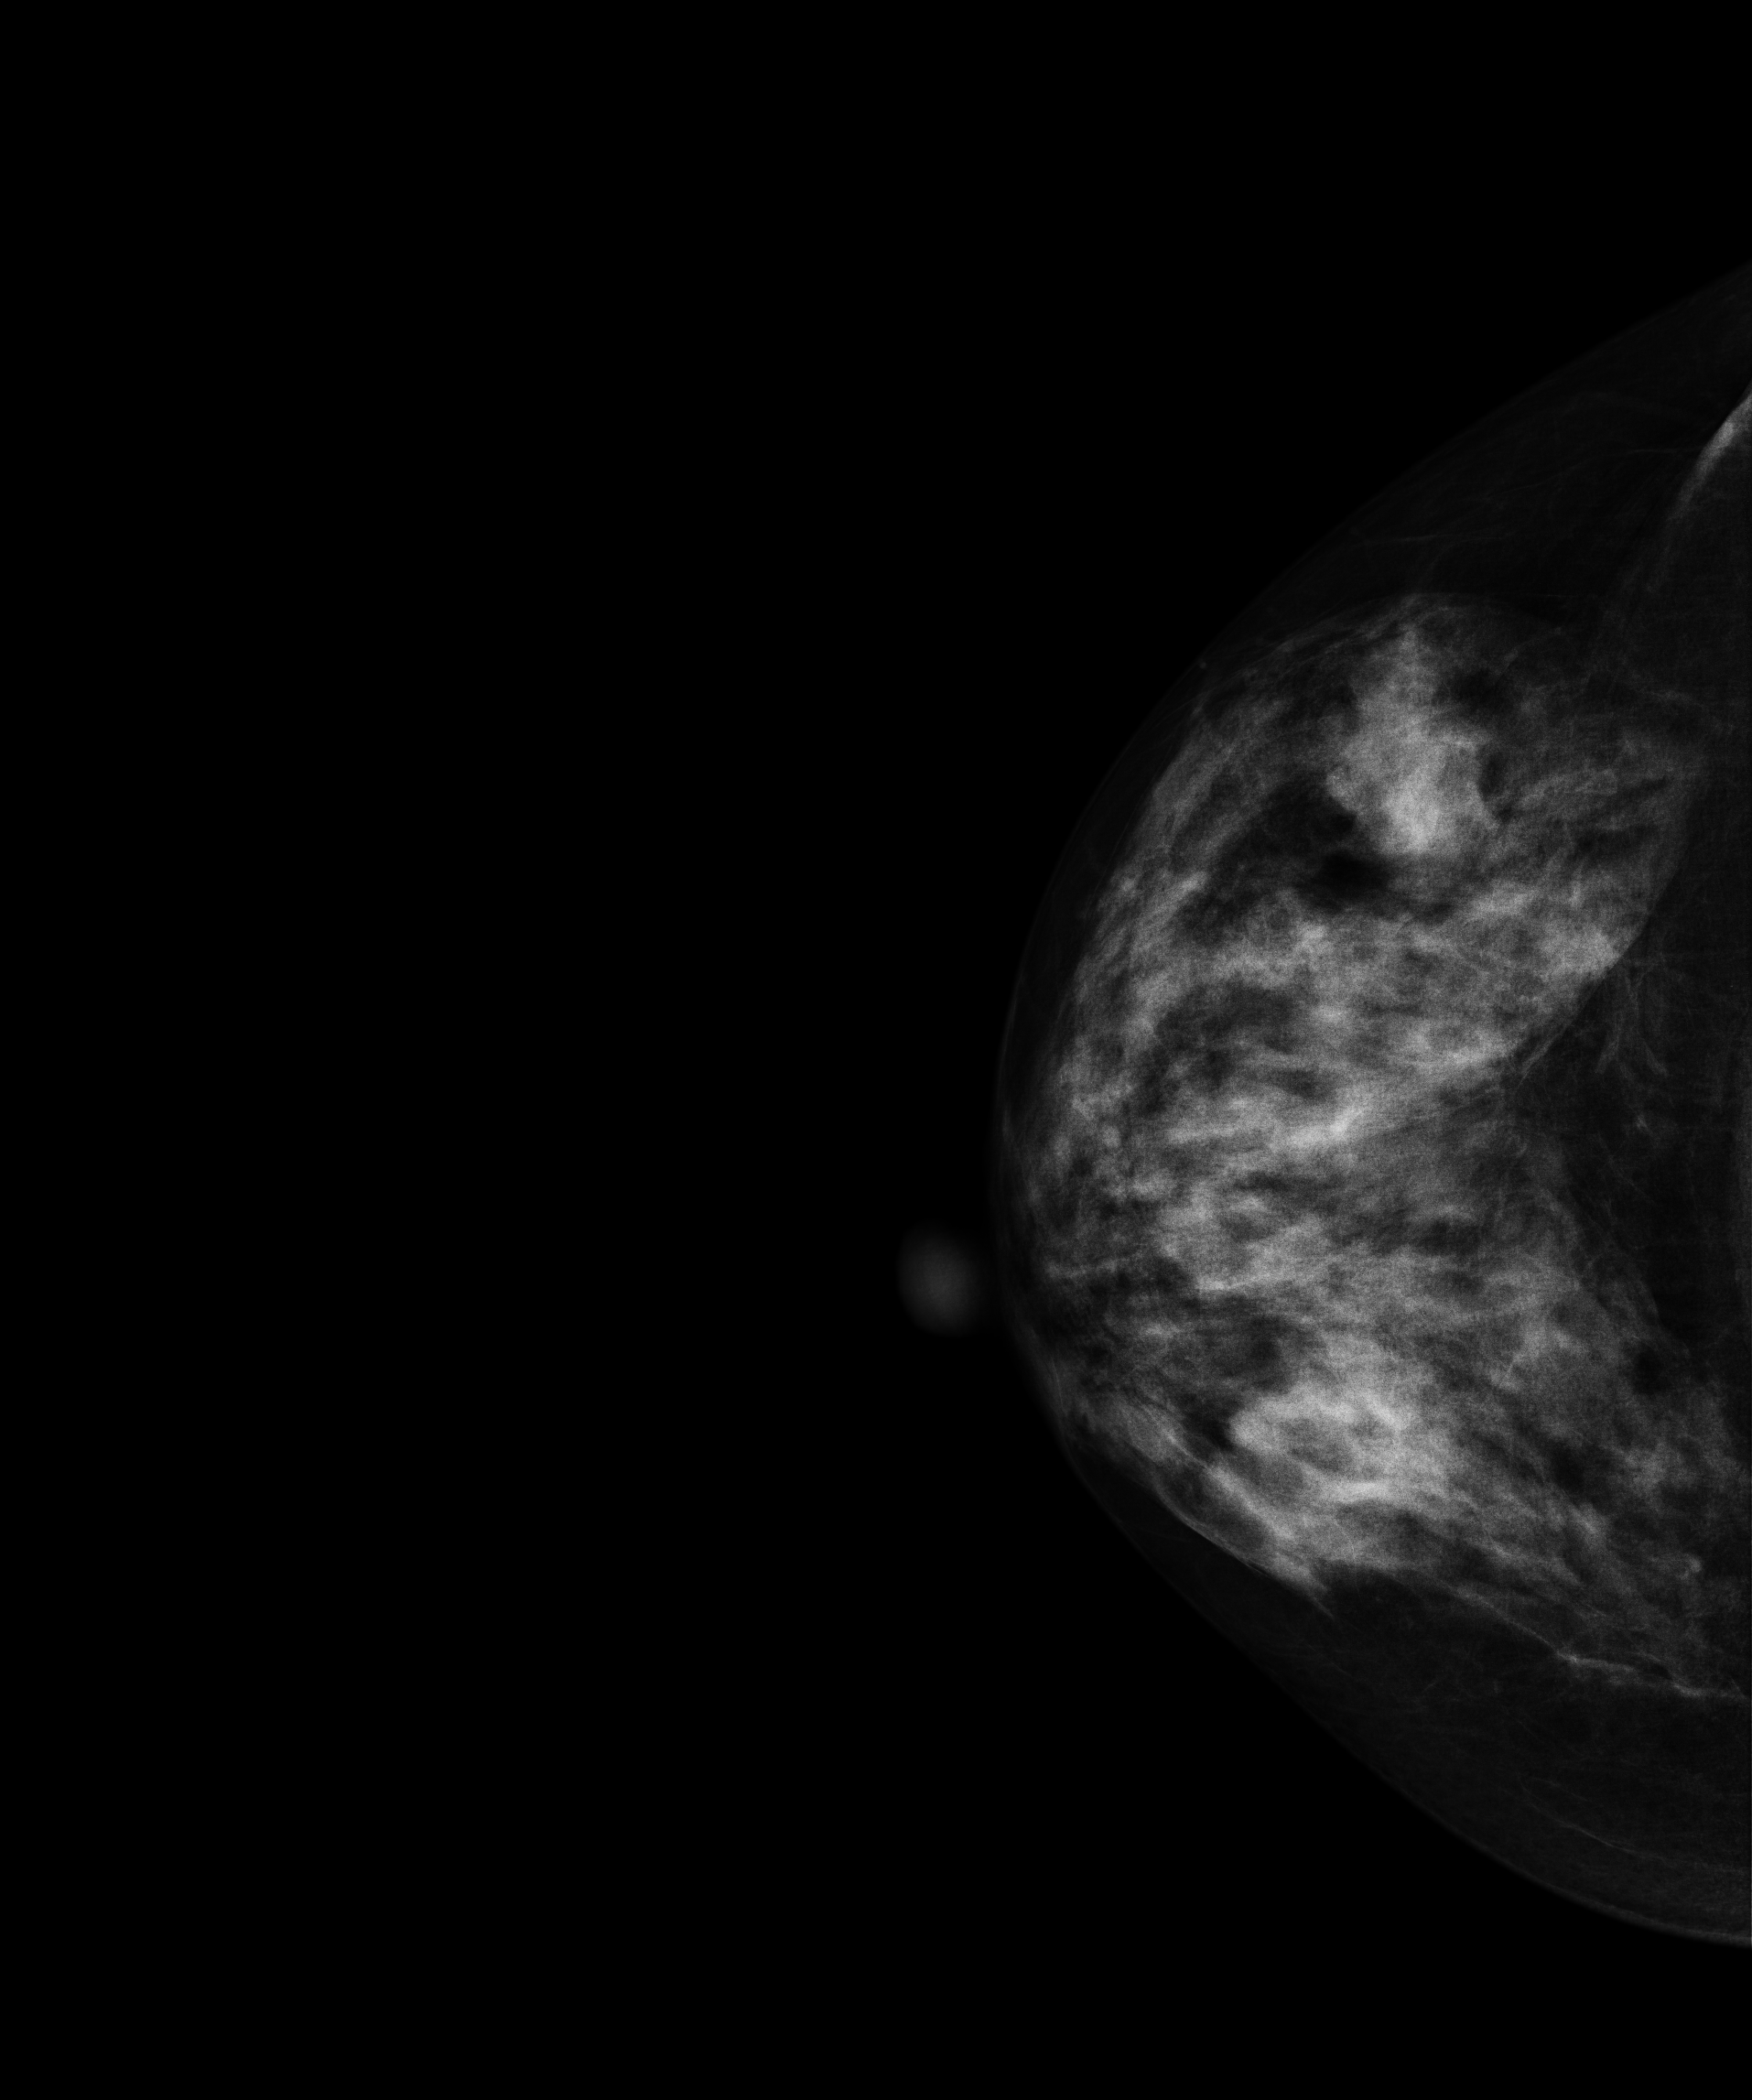
Digital mammography. Right breast, cranio-caudal projection. 51 y/o patient.
This breast has a mass, pathology-confirmed malignant.